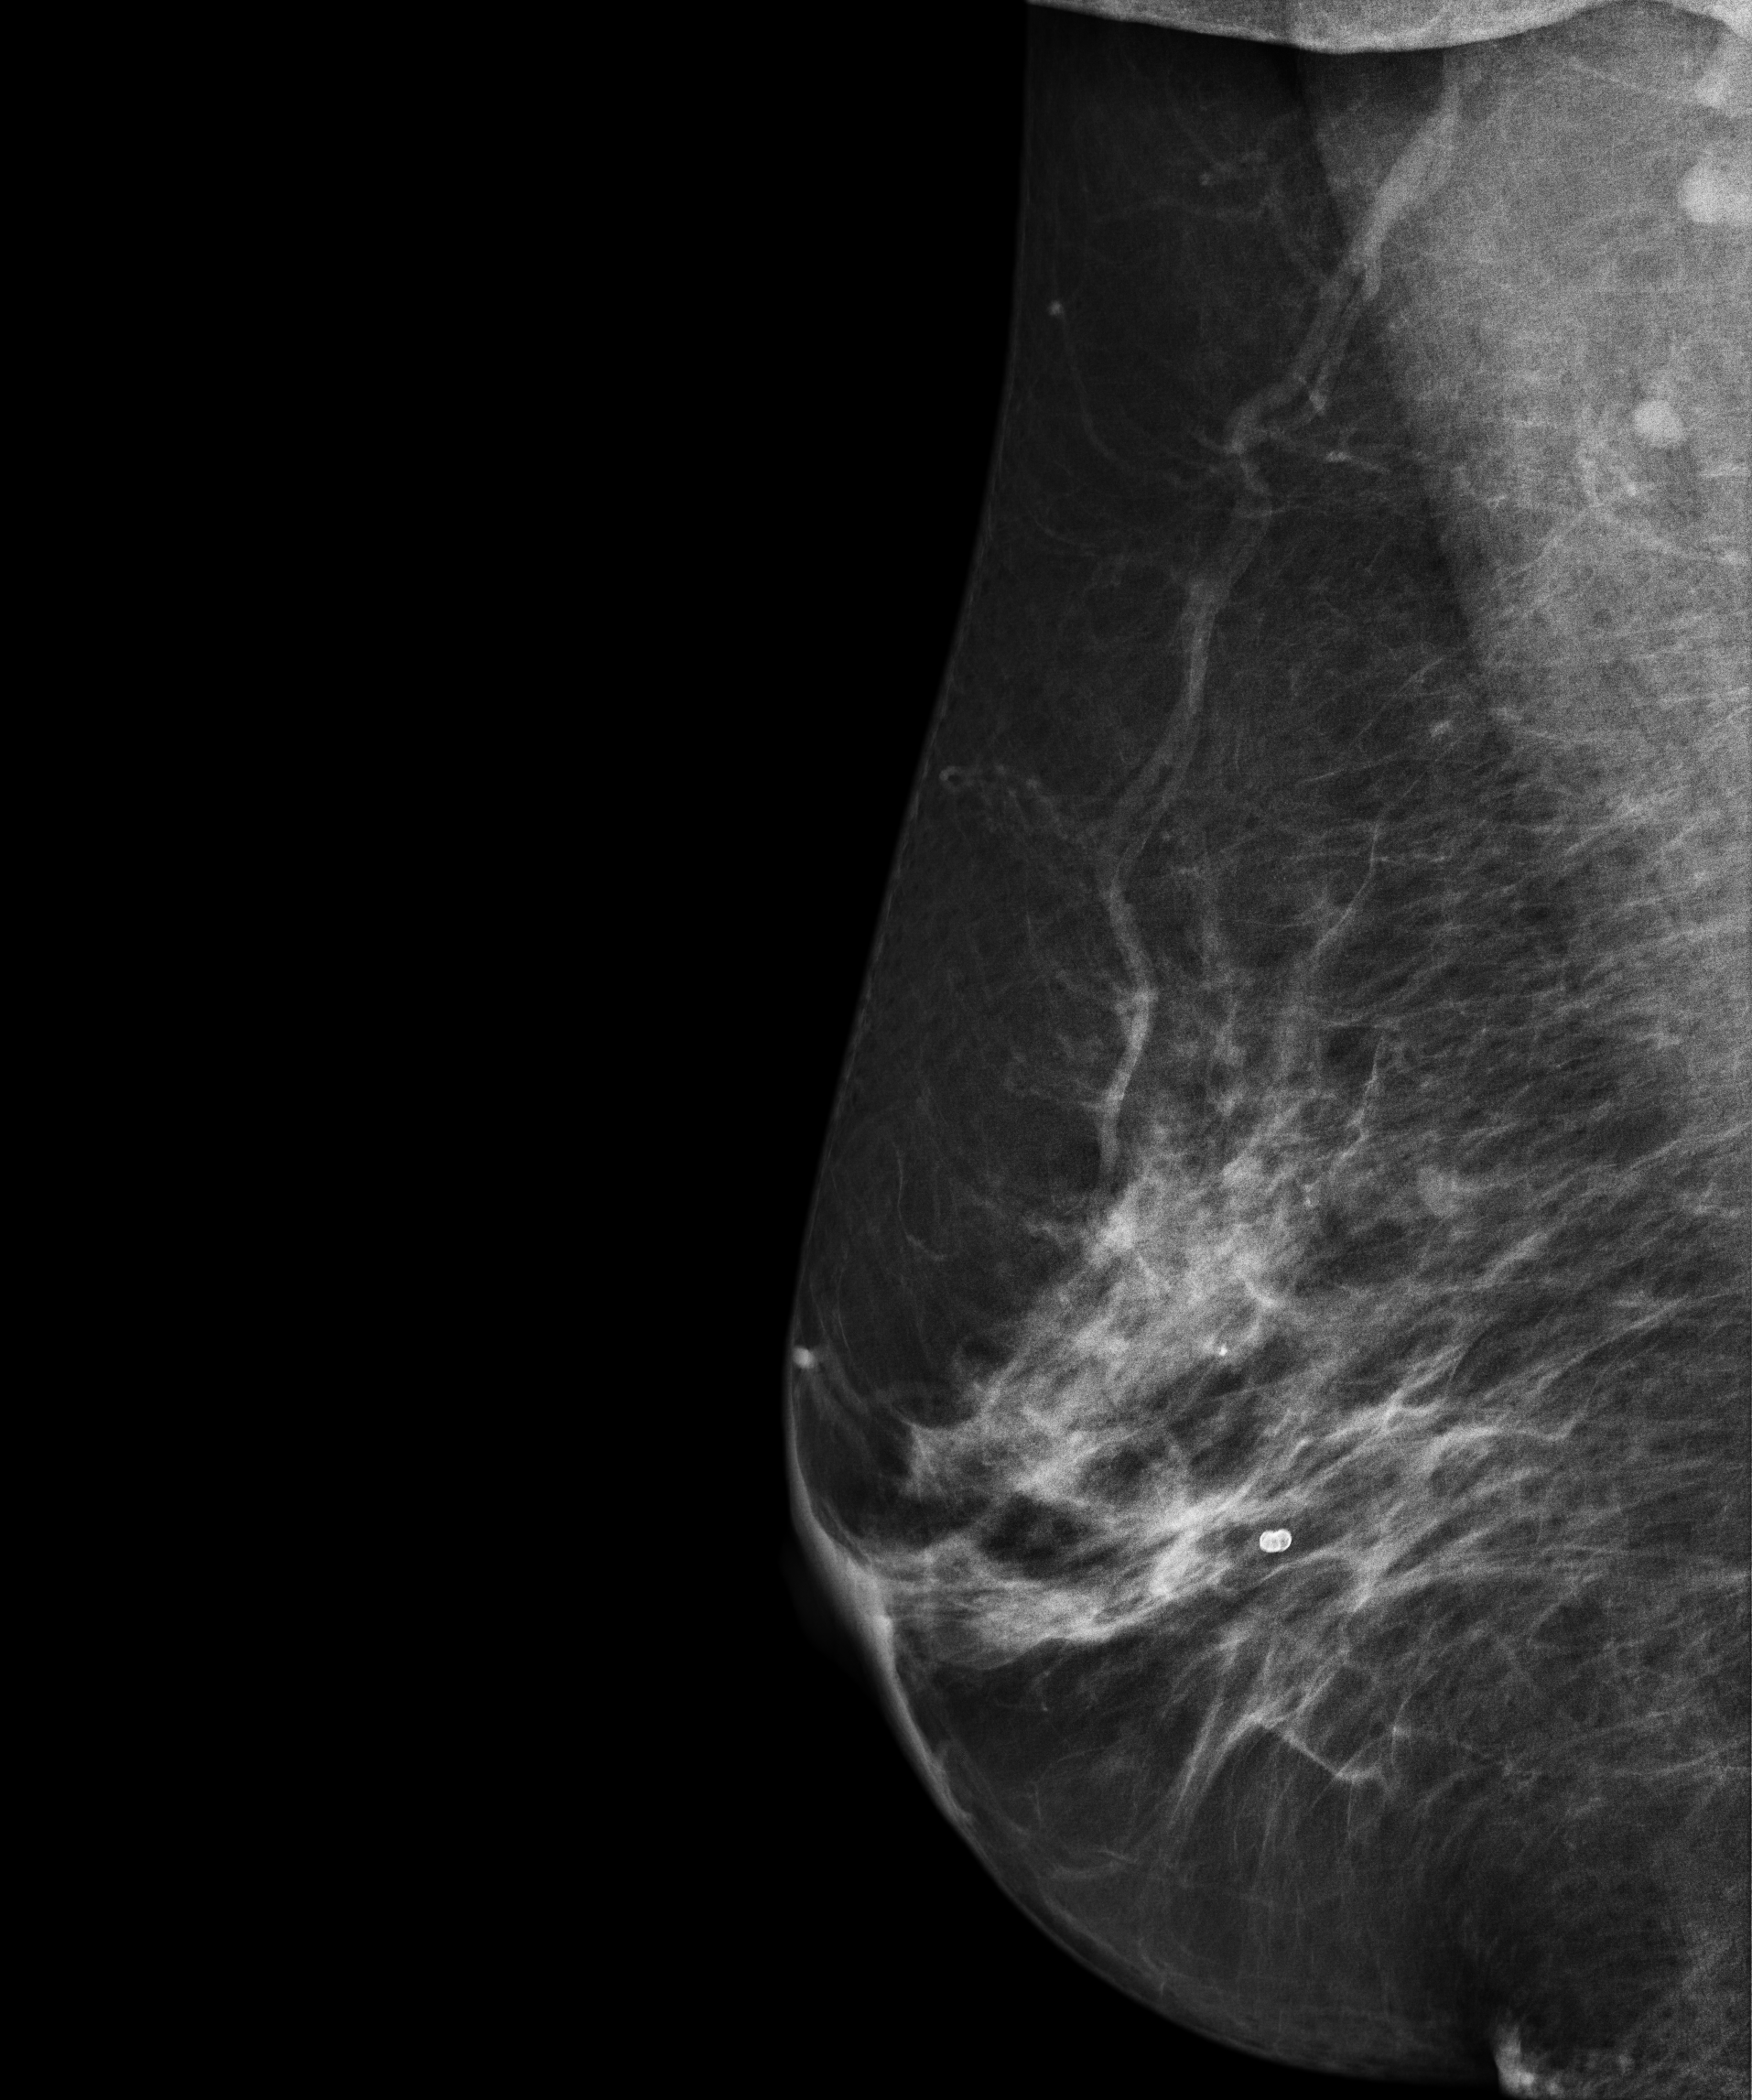
Mammogram, right breast, MLO view. Patient age 61.
Contralateral breast — no documented abnormality on this side.